Right-breast mammogram, cranio-caudal. 50-year-old patient.
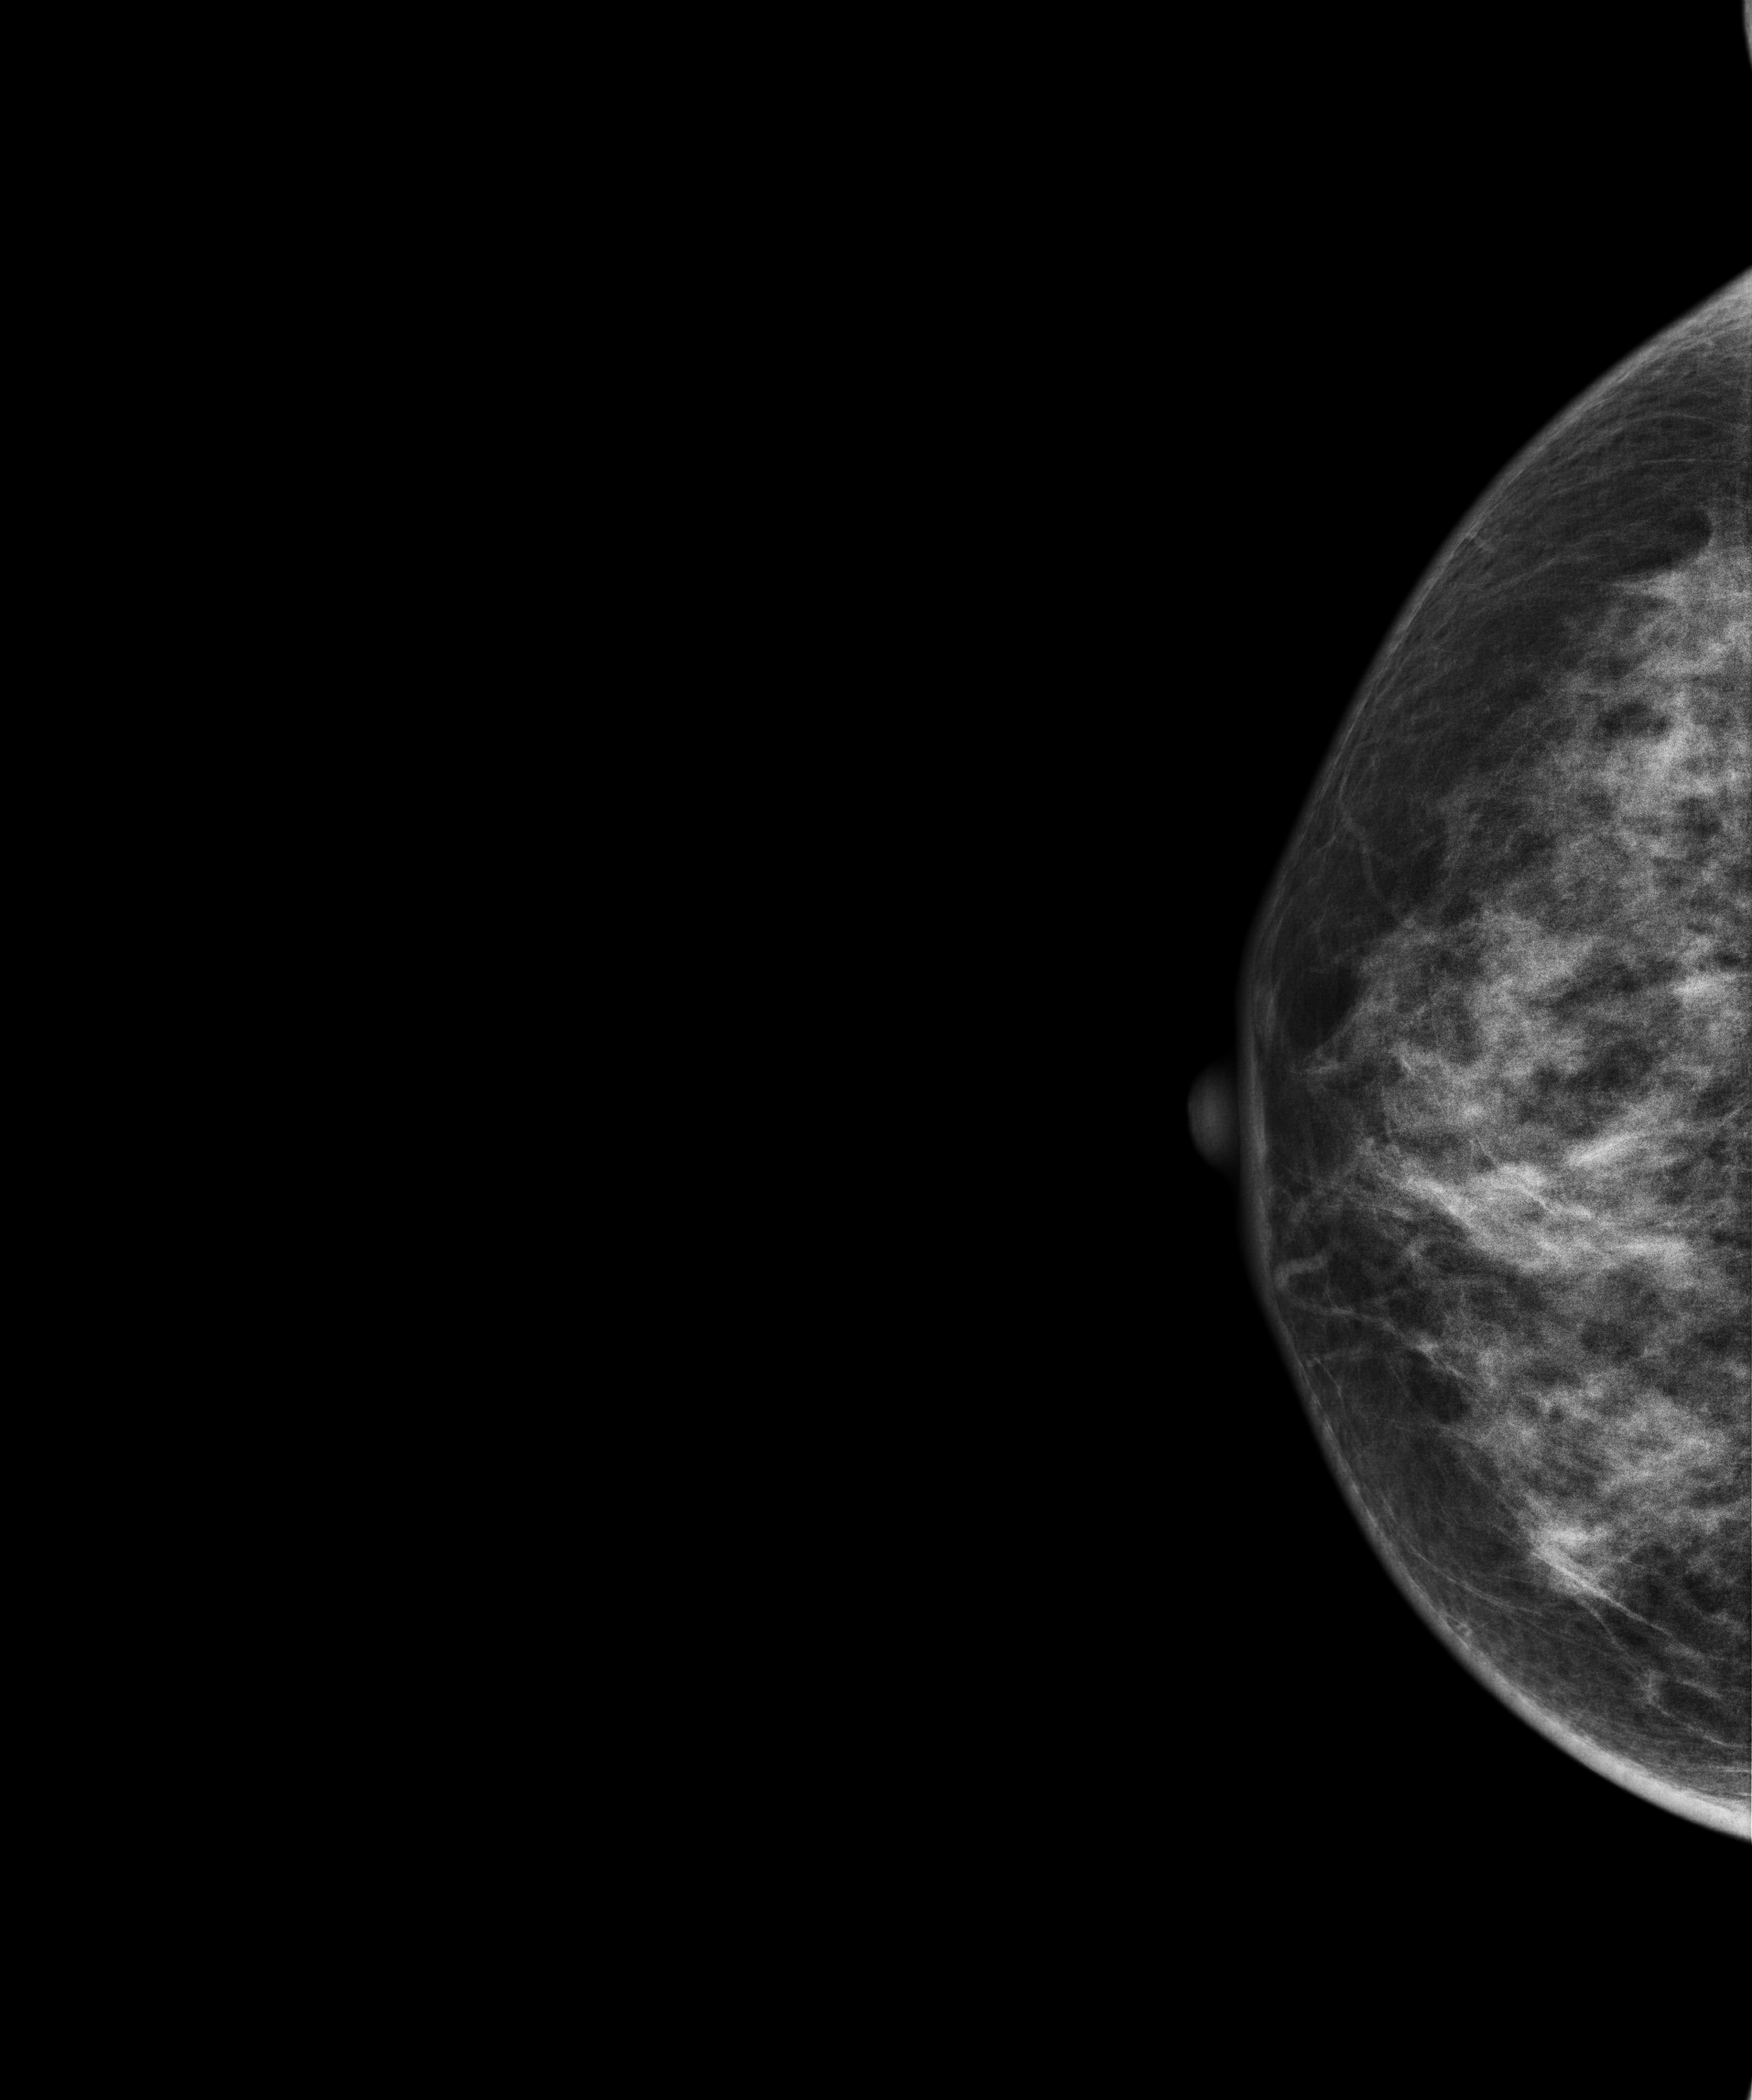
Contralateral breast — no documented abnormality on this side.